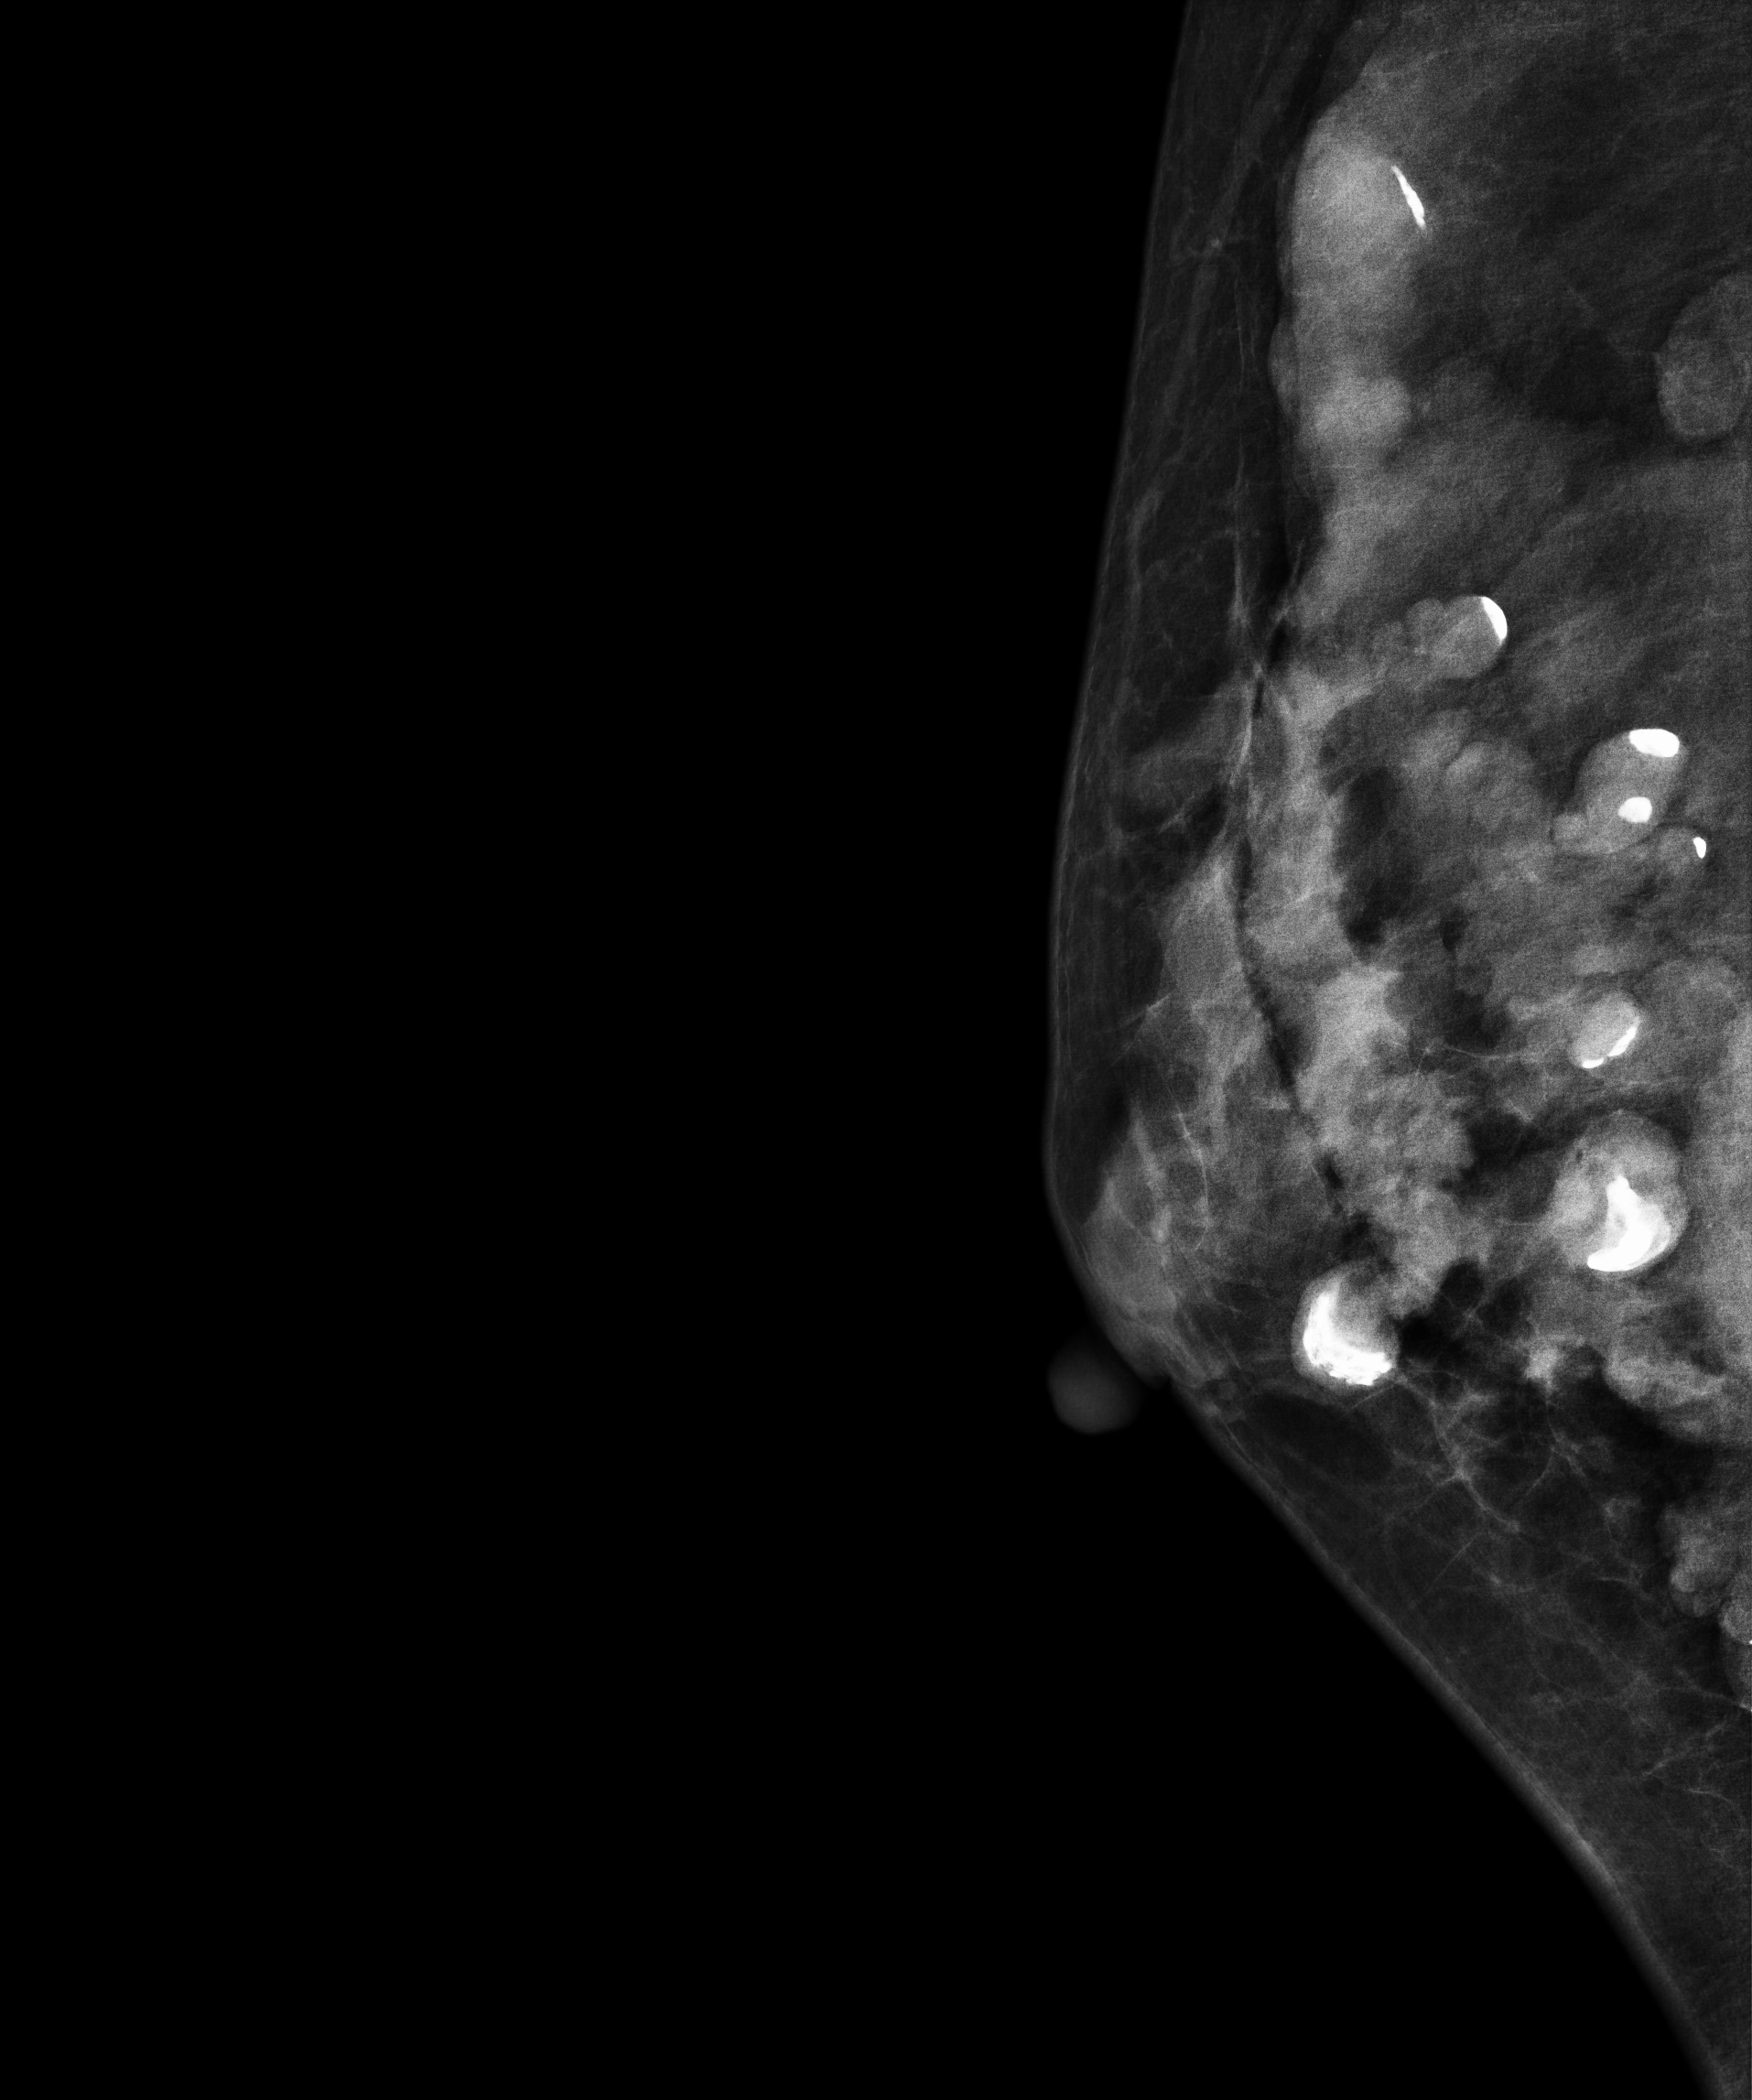
Right-breast mammogram, MLO. 47 y/o patient.
Contralateral breast — no documented abnormality on this side.